Mammogram — left MLO. Patient age 49.
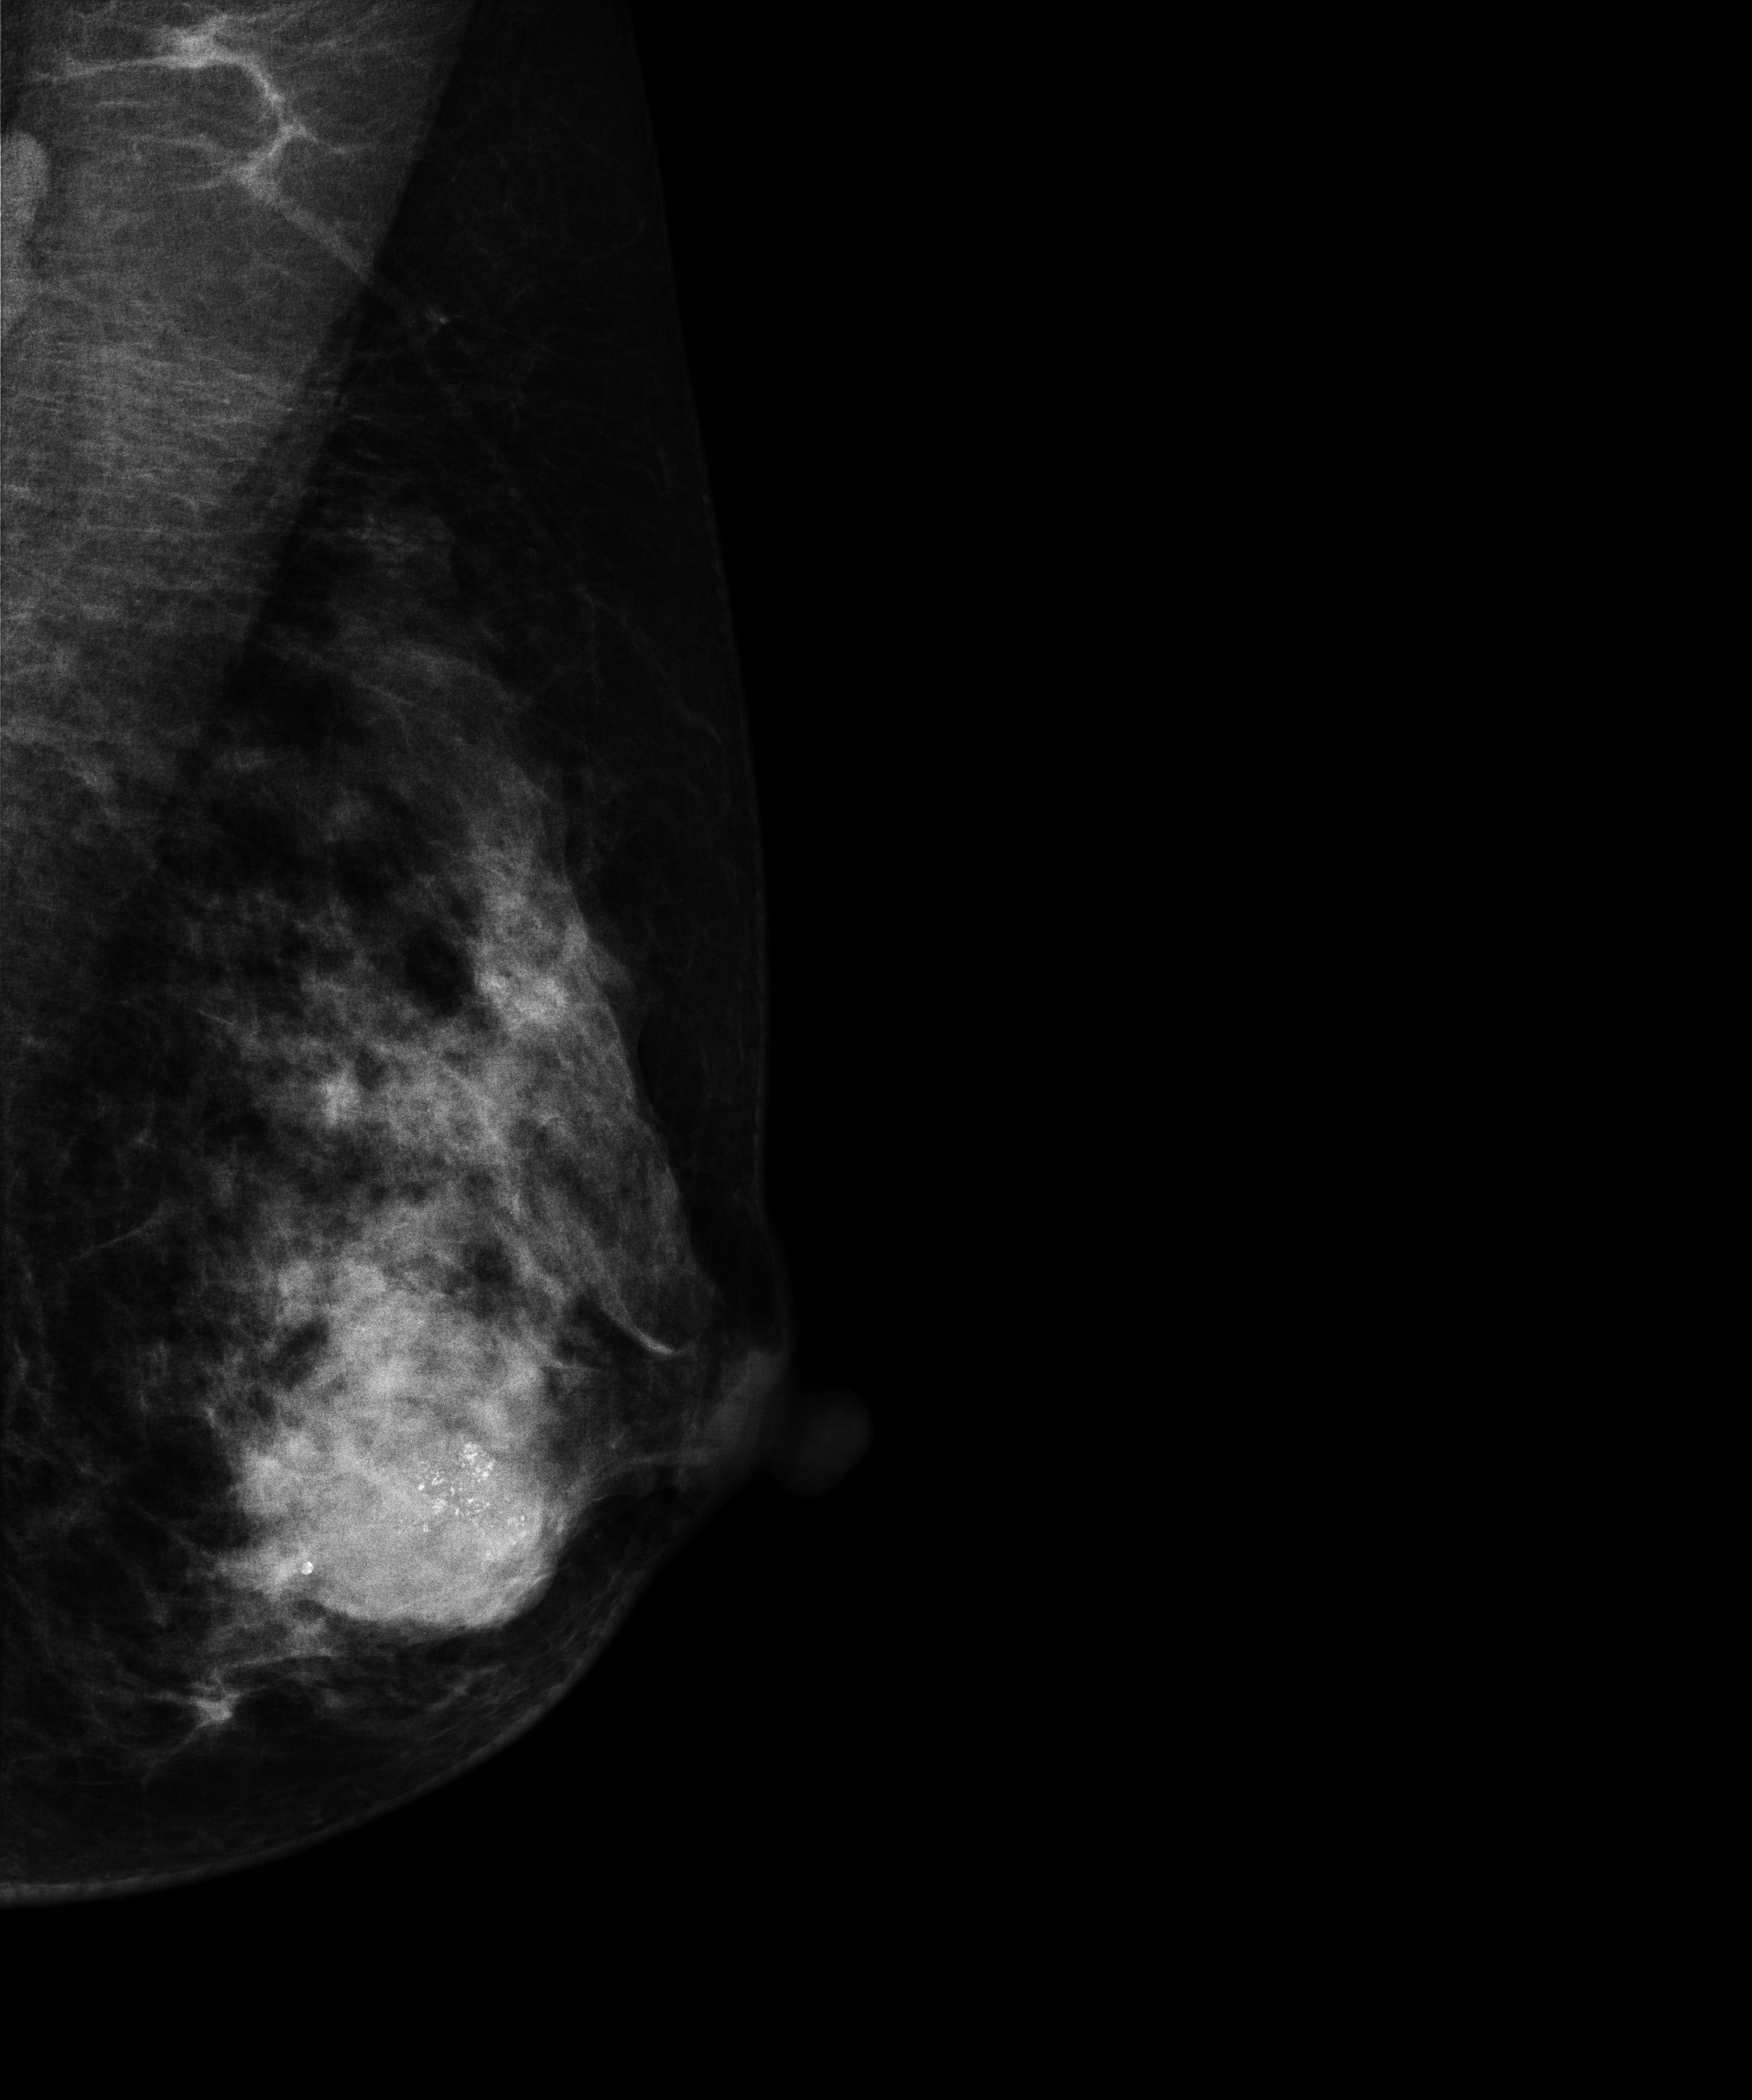
This breast has a mass and calcifications, pathology-confirmed malignant.